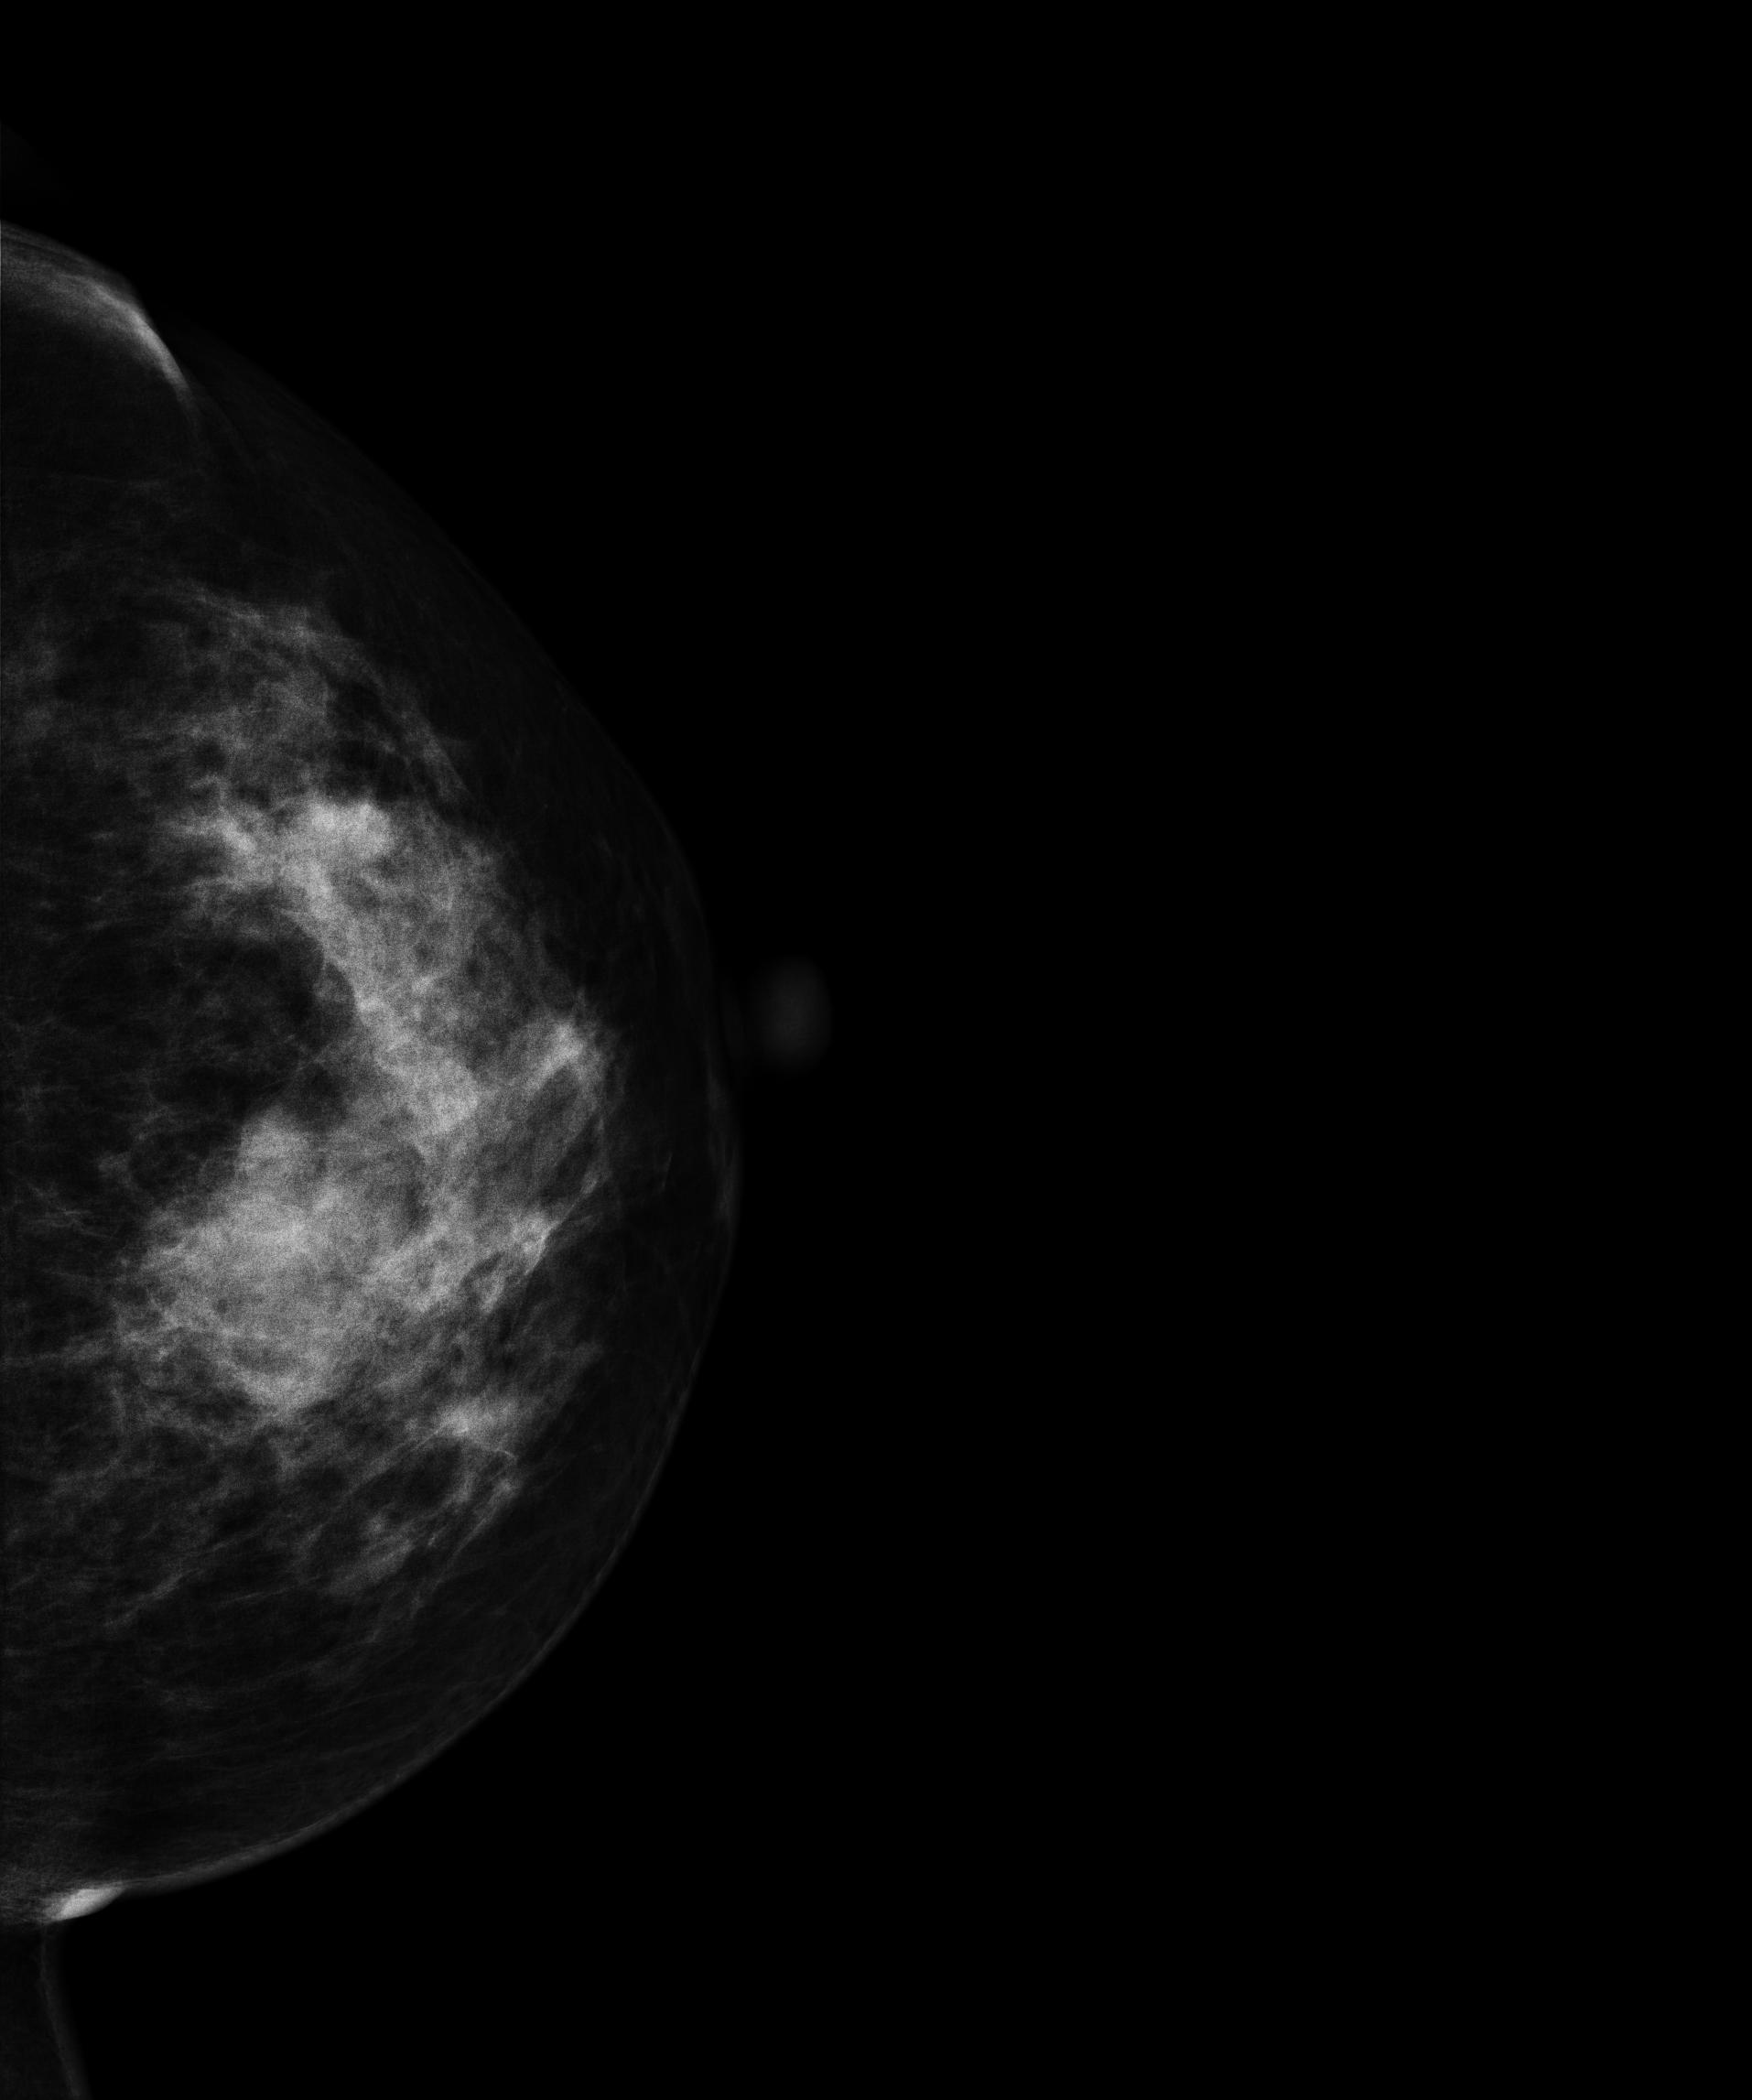
Mammogram, left breast, CC view. Patient age 46.
This breast has a mass, pathology-confirmed malignant.